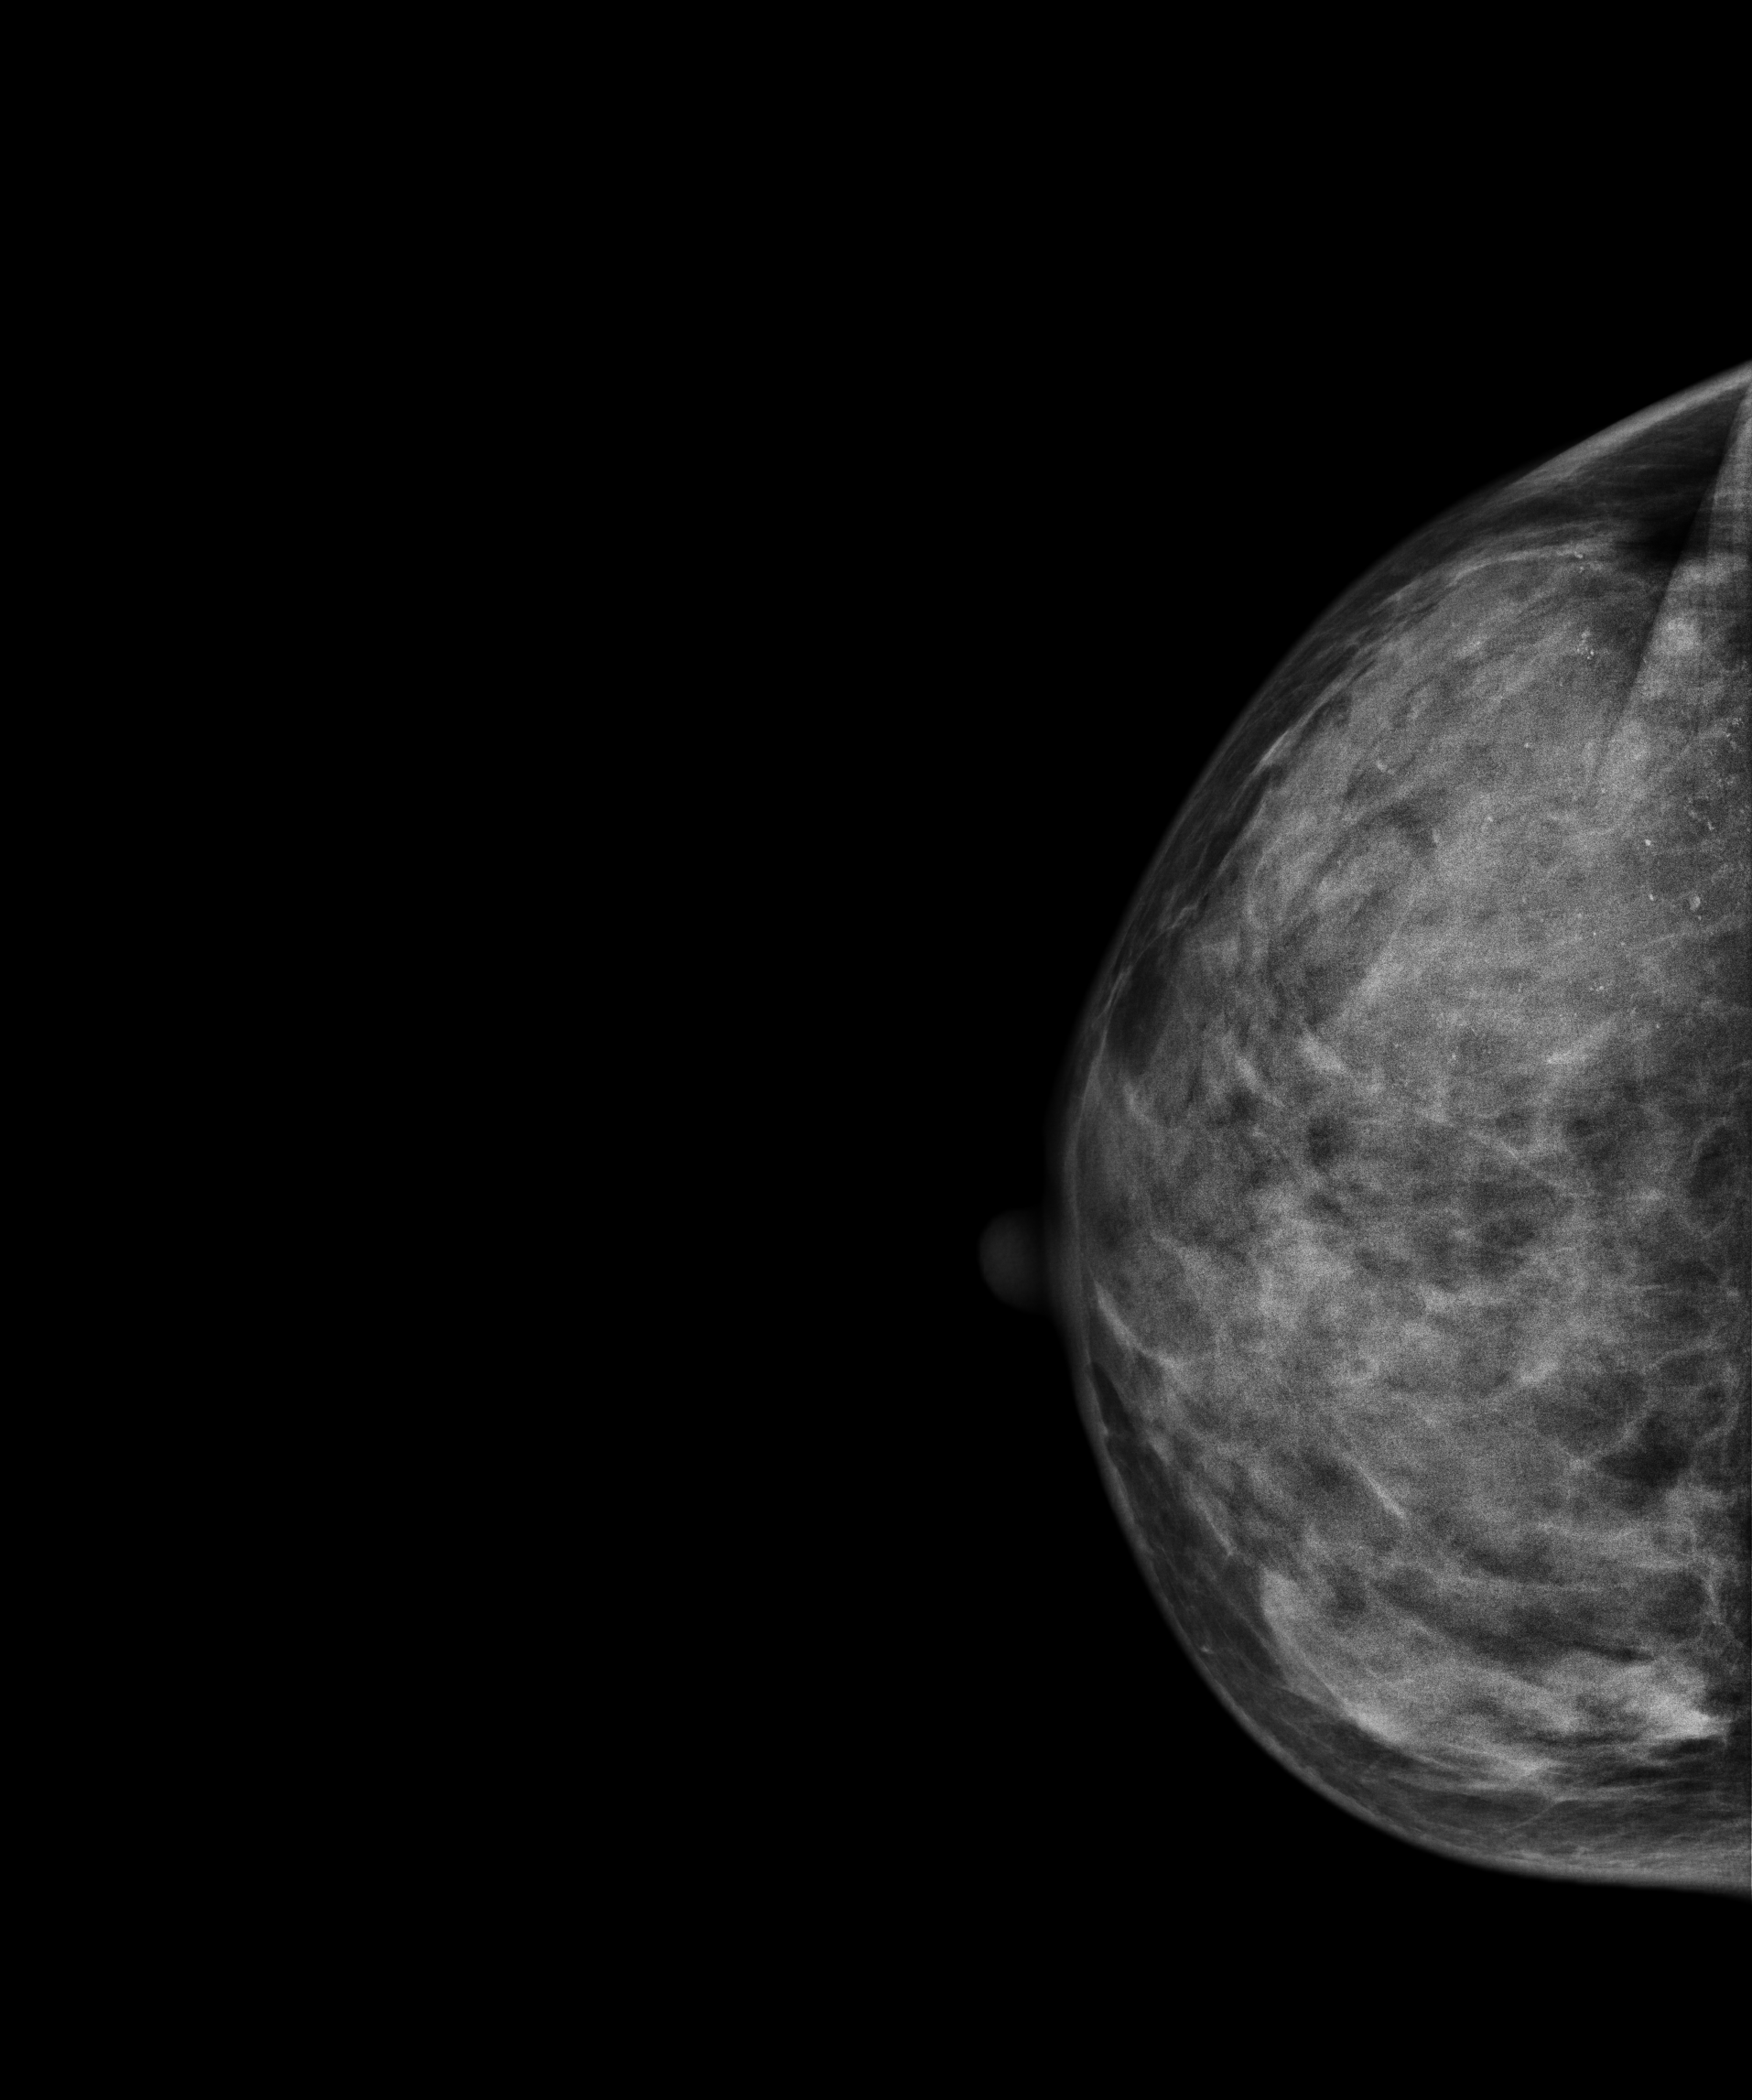
CC mammogram of the right breast. 45 y/o patient.
This breast has calcifications, histologically confirmed malignant.